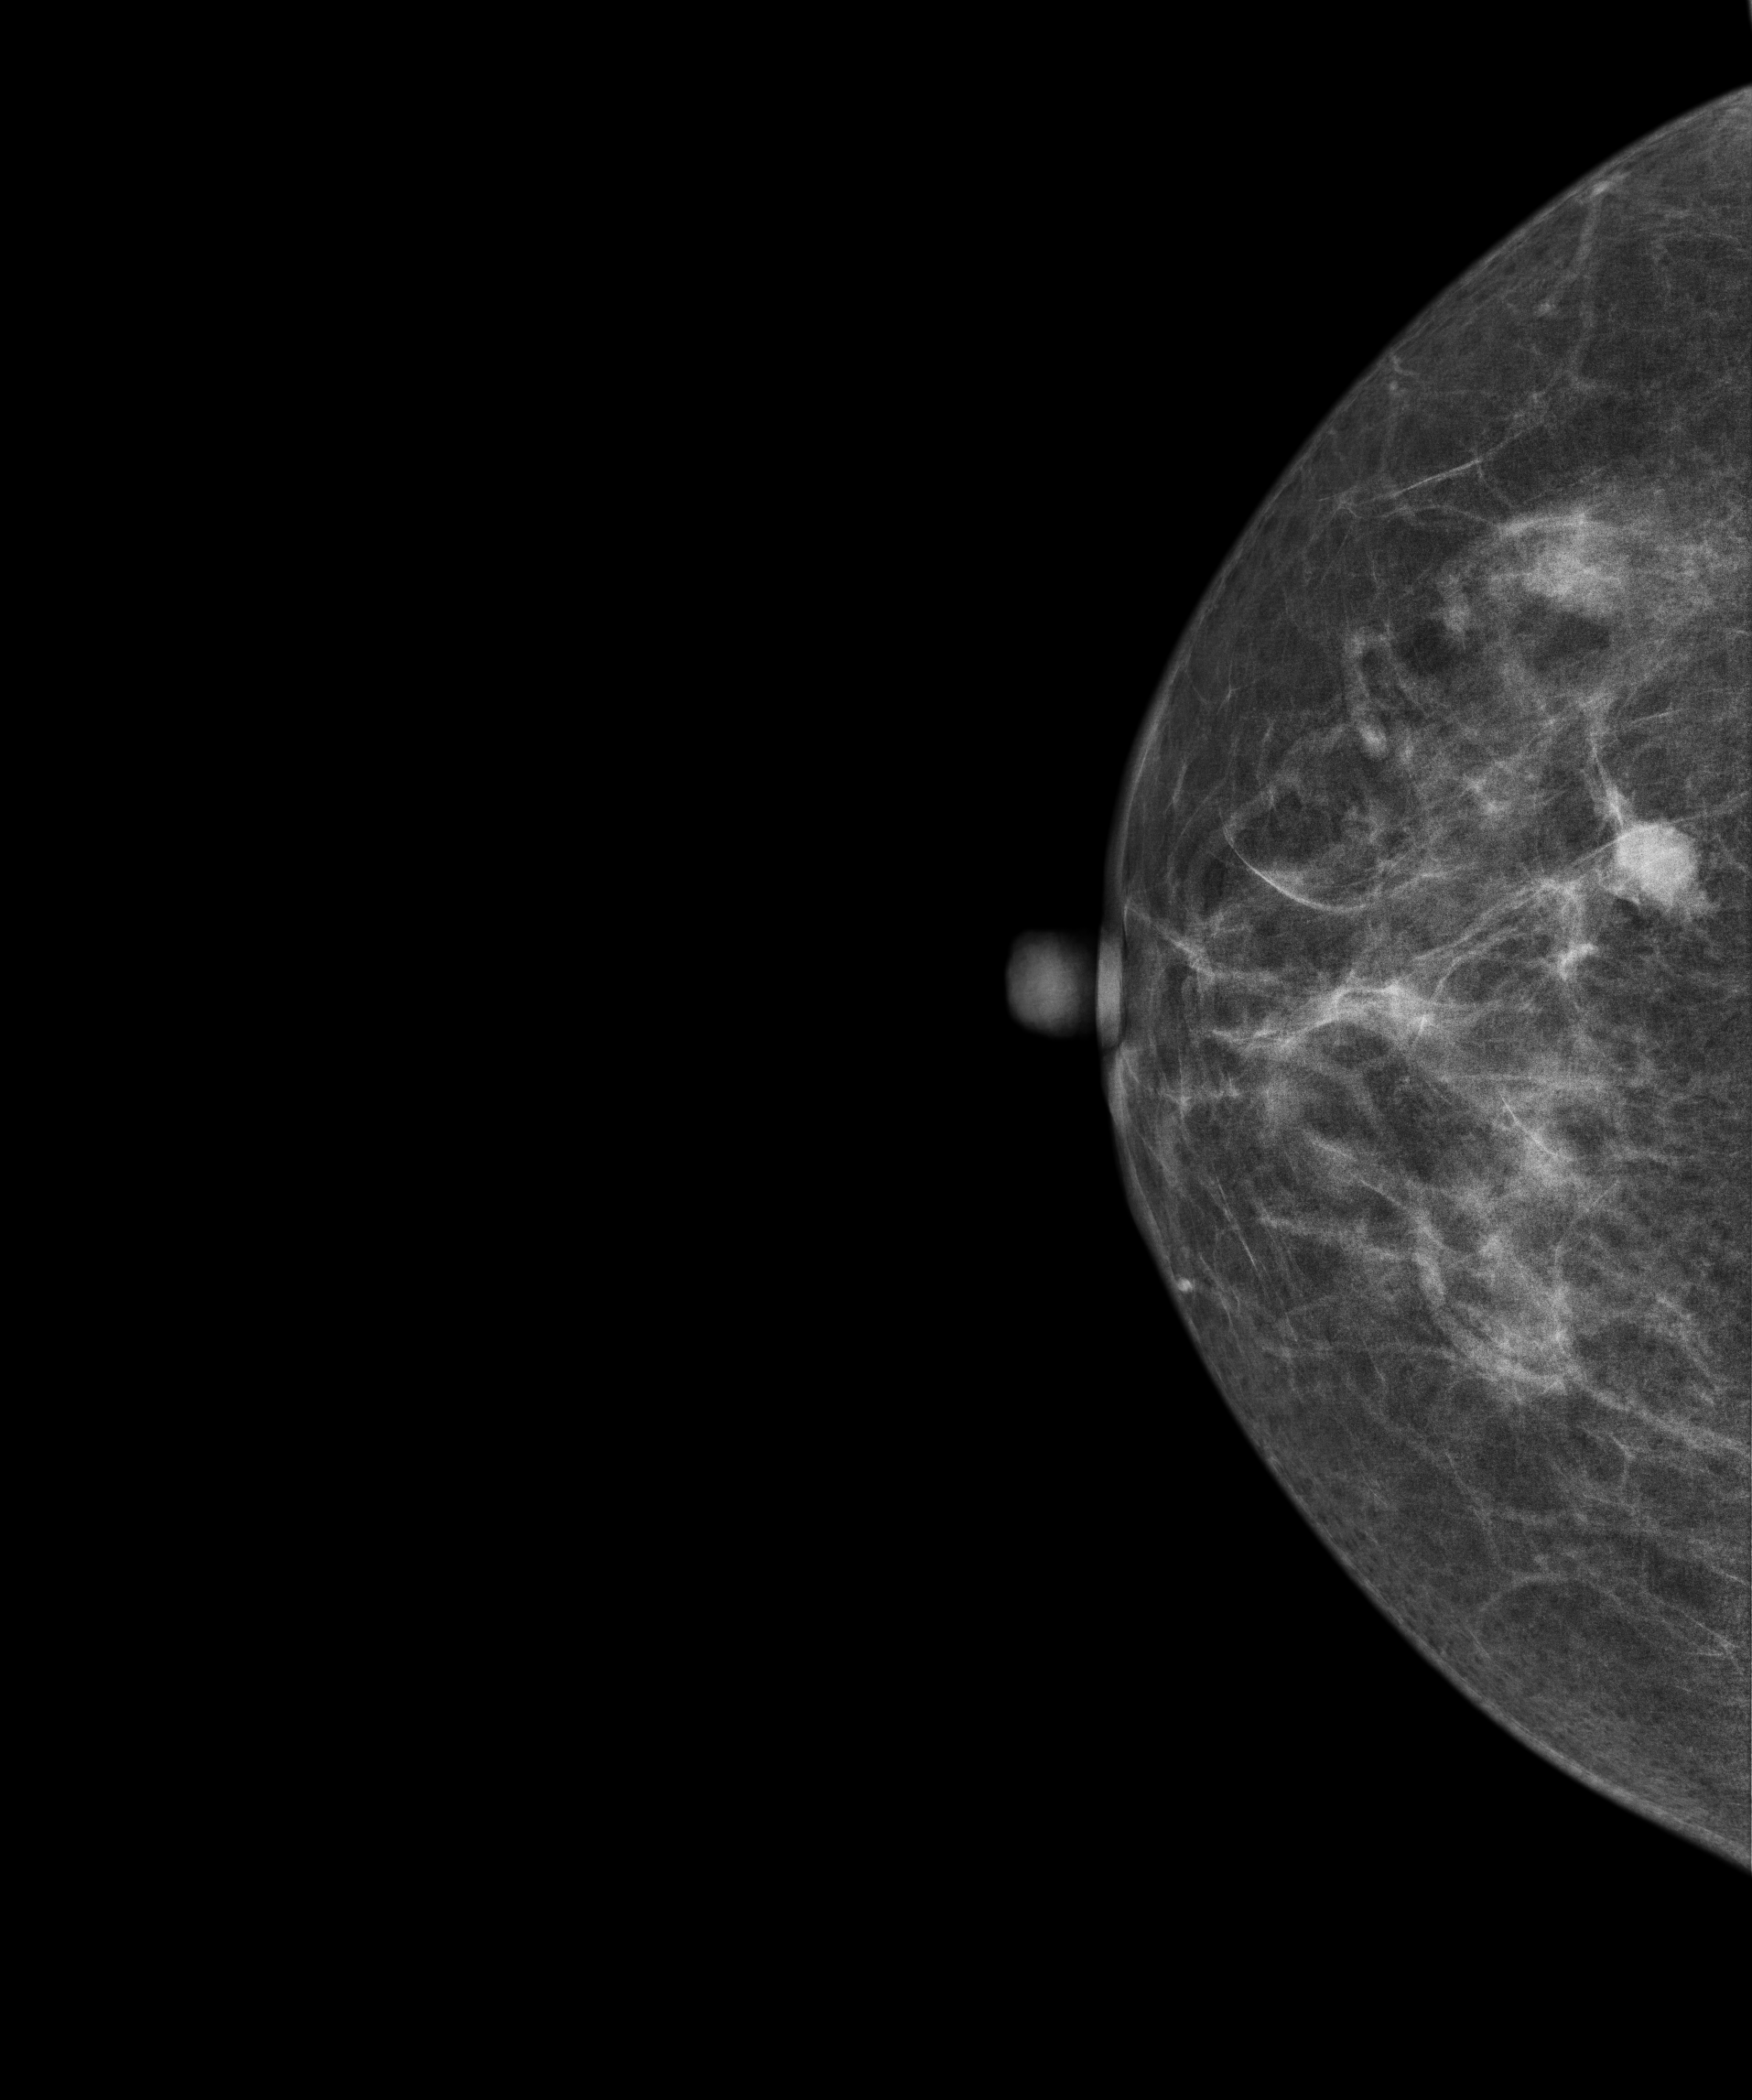
Mammogram, right breast, cranio-caudal view. Patient age 48.
This breast has a mass, histologically confirmed malignant.